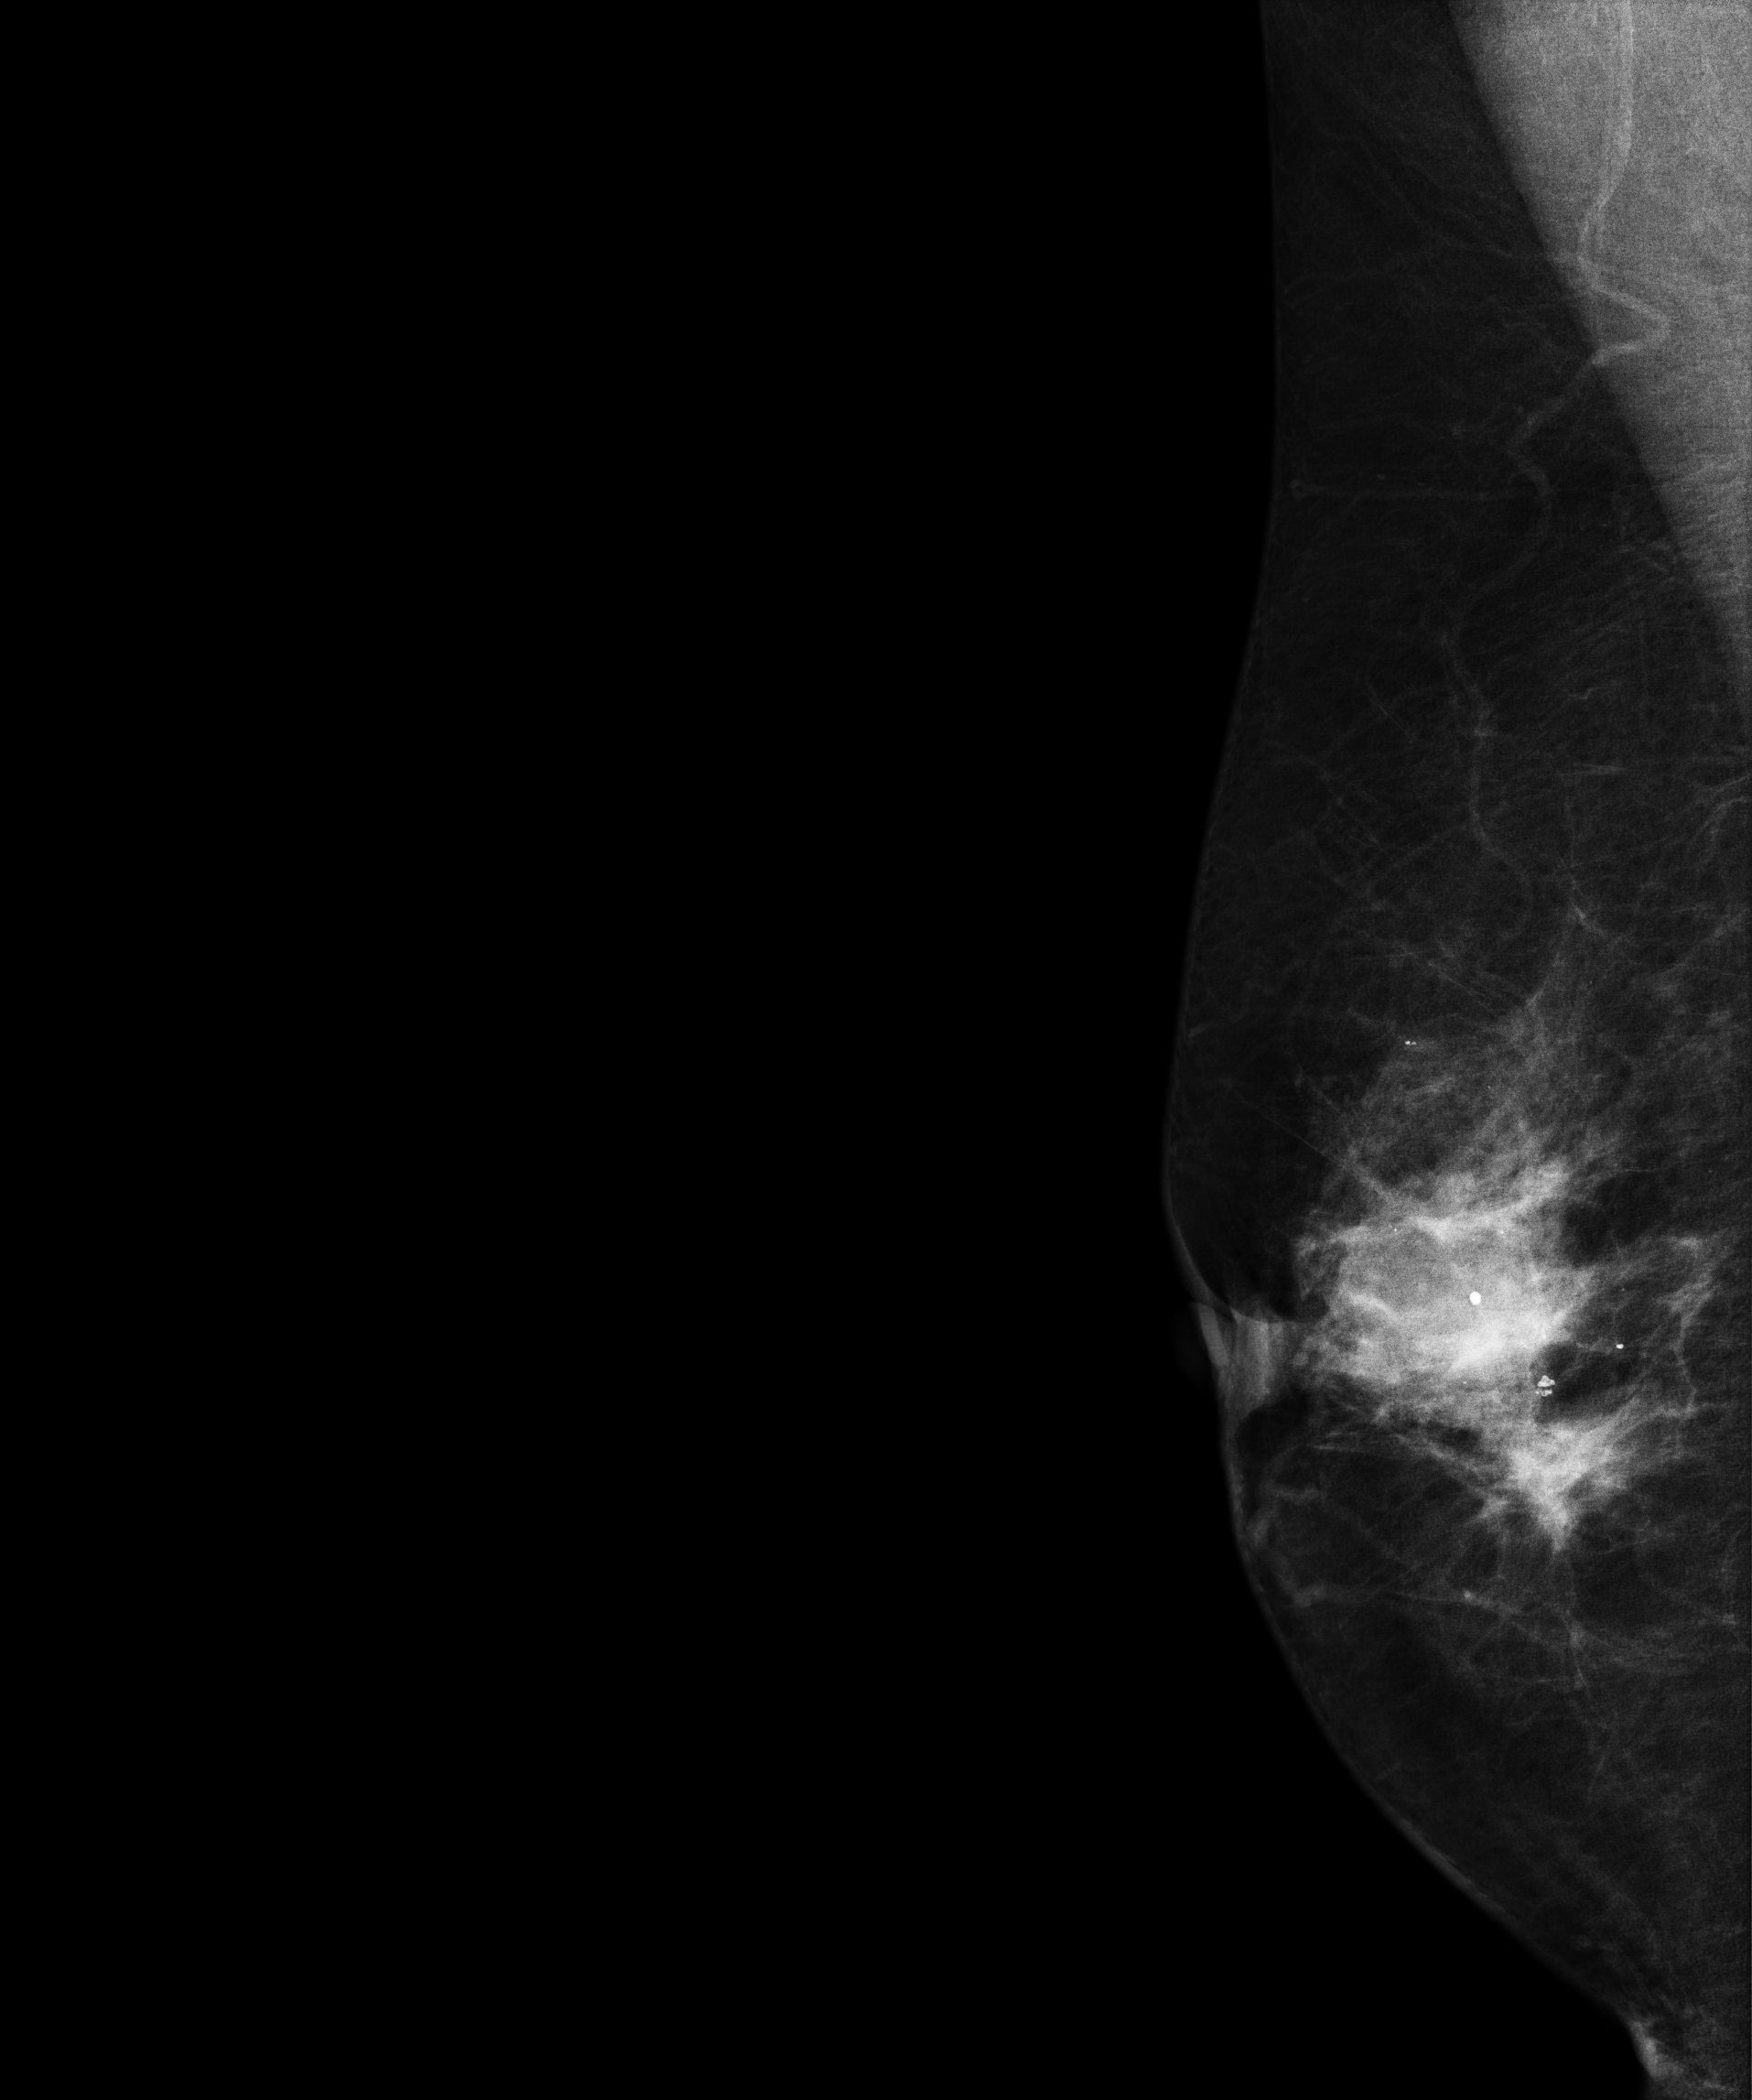
MLO mammogram of the right breast. 66 y/o patient.
This breast has a mass and calcifications, biopsy-confirmed malignant. Molecular subtype: luminal A.